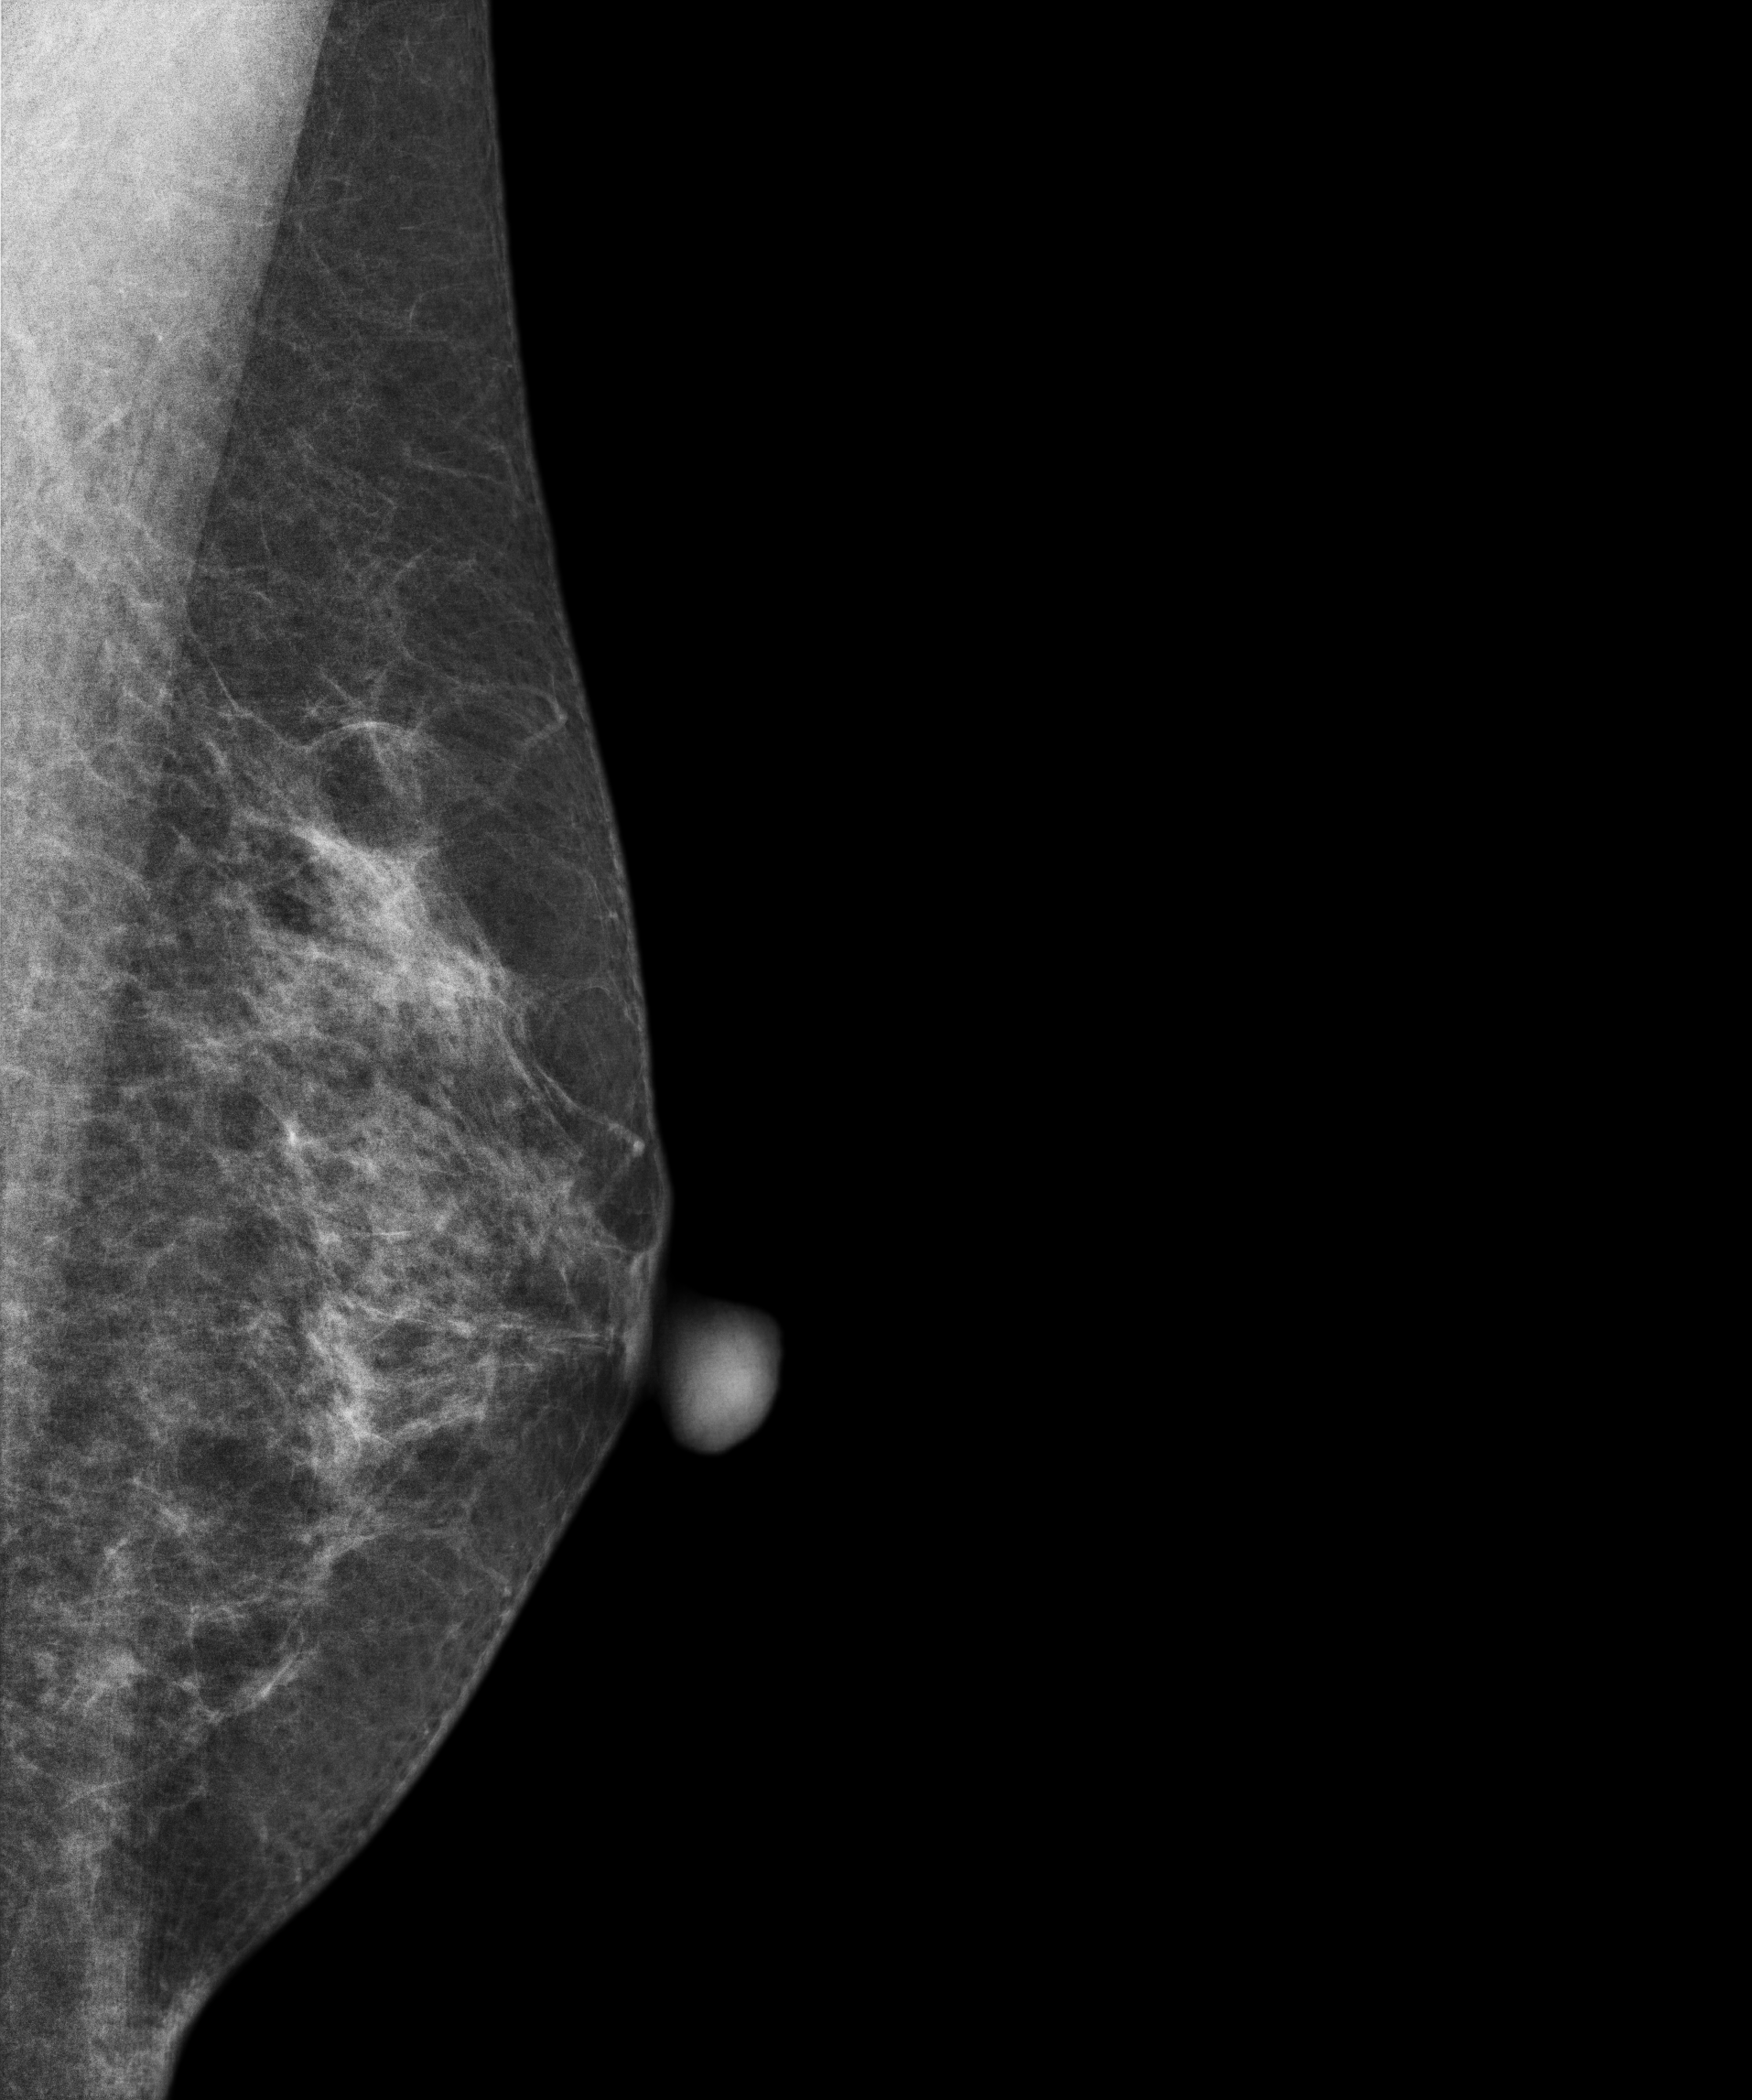
Mammogram, left breast, medio-lateral oblique view. Patient age 58.
Contralateral breast — no documented abnormality on this side.